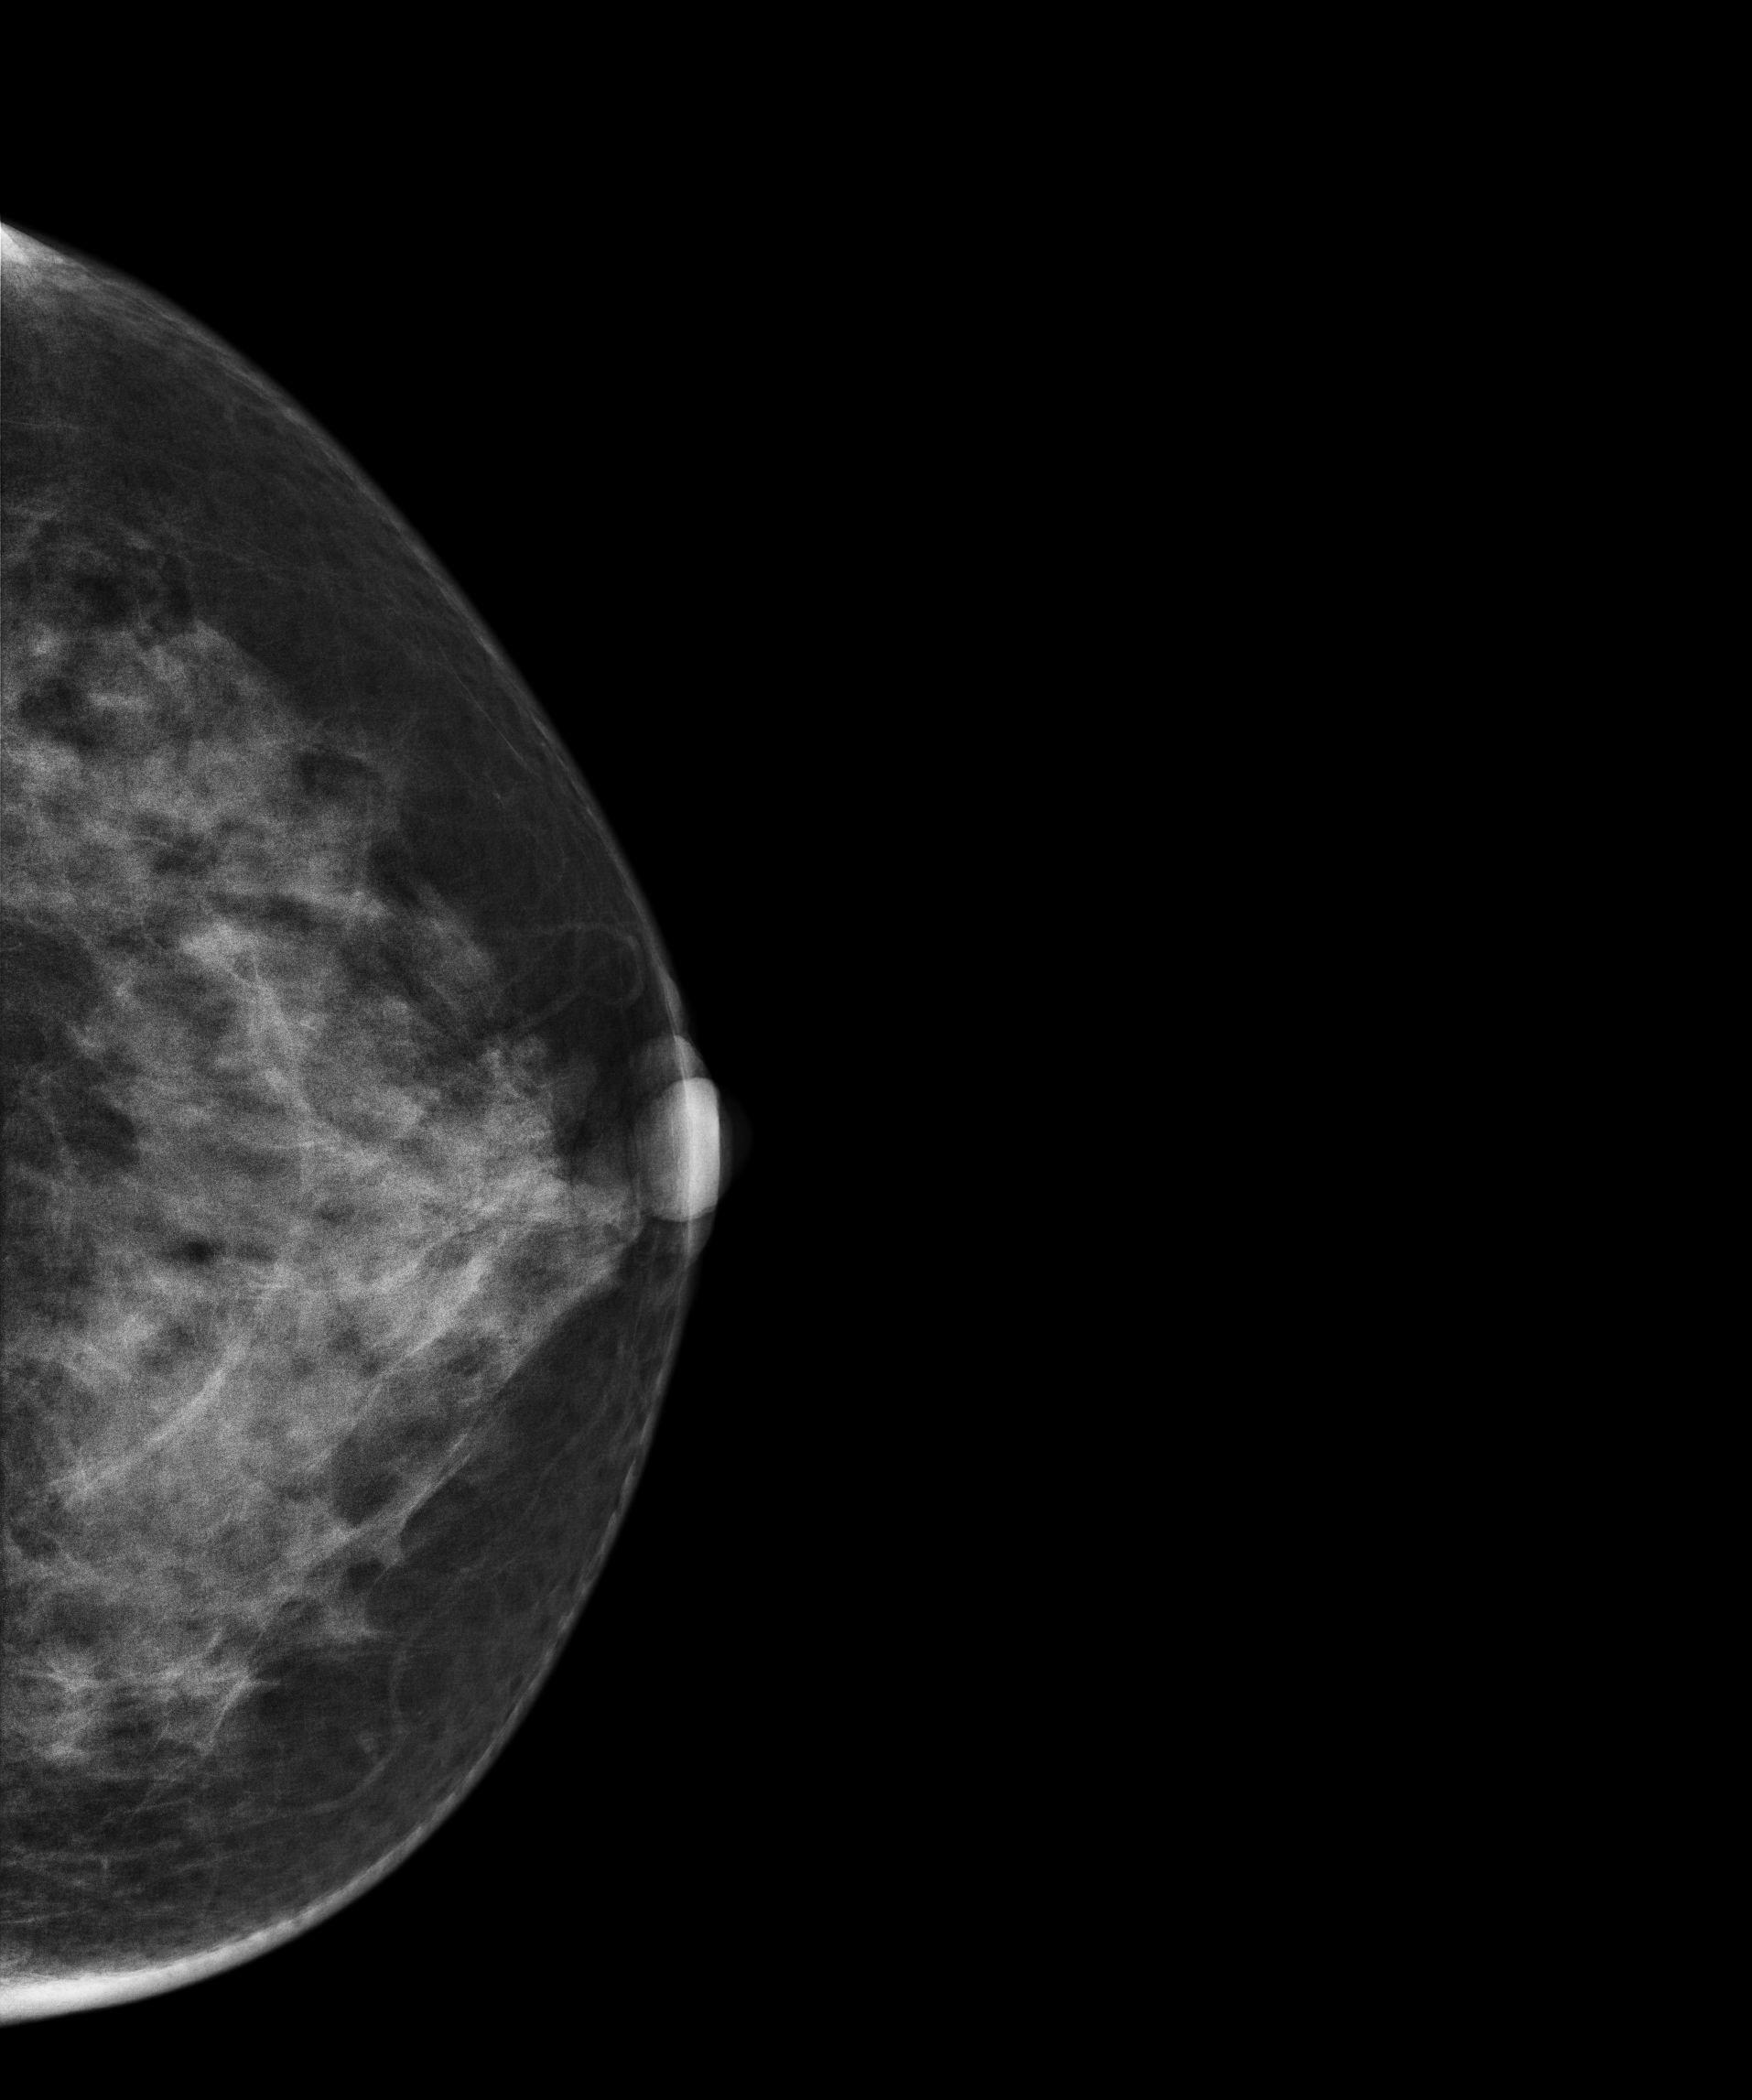
Mammogram, left breast, cranio-caudal view. 49 y/o patient.
Contralateral breast — no documented abnormality on this side.